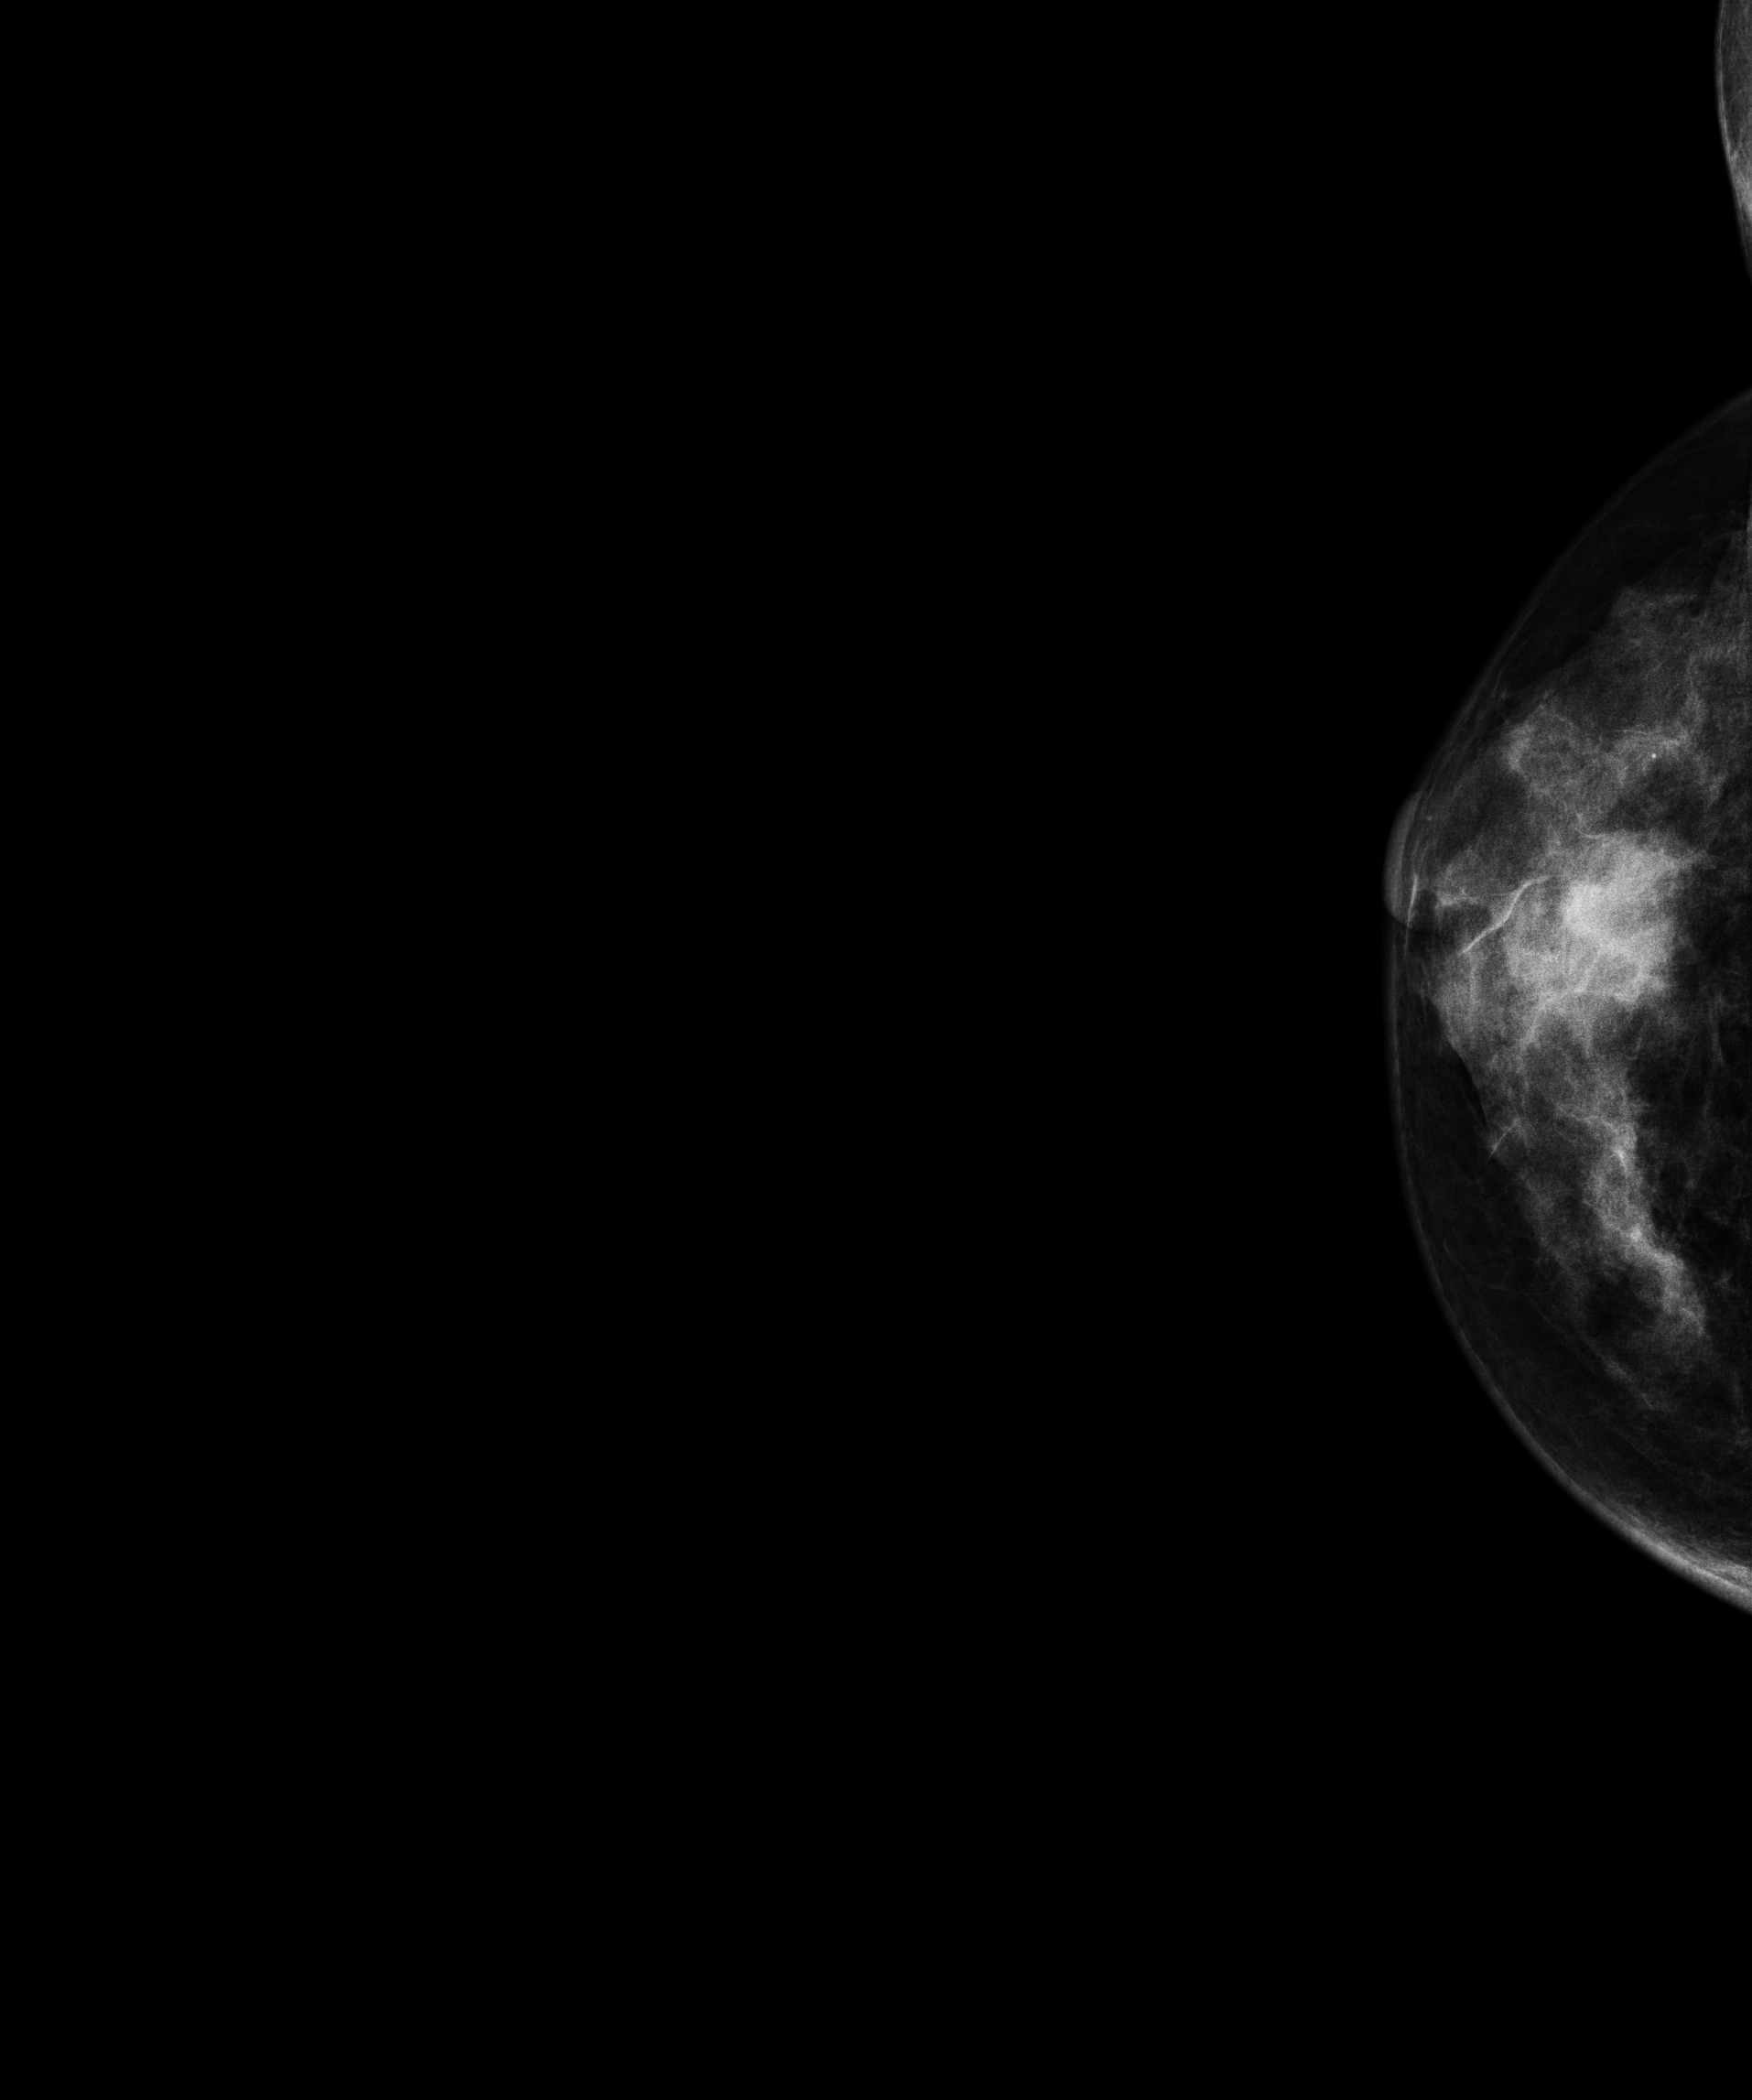
CC mammogram of the right breast. 44-year-old patient.
This breast has a mass, pathology-confirmed malignant. Molecular subtype: luminal B.